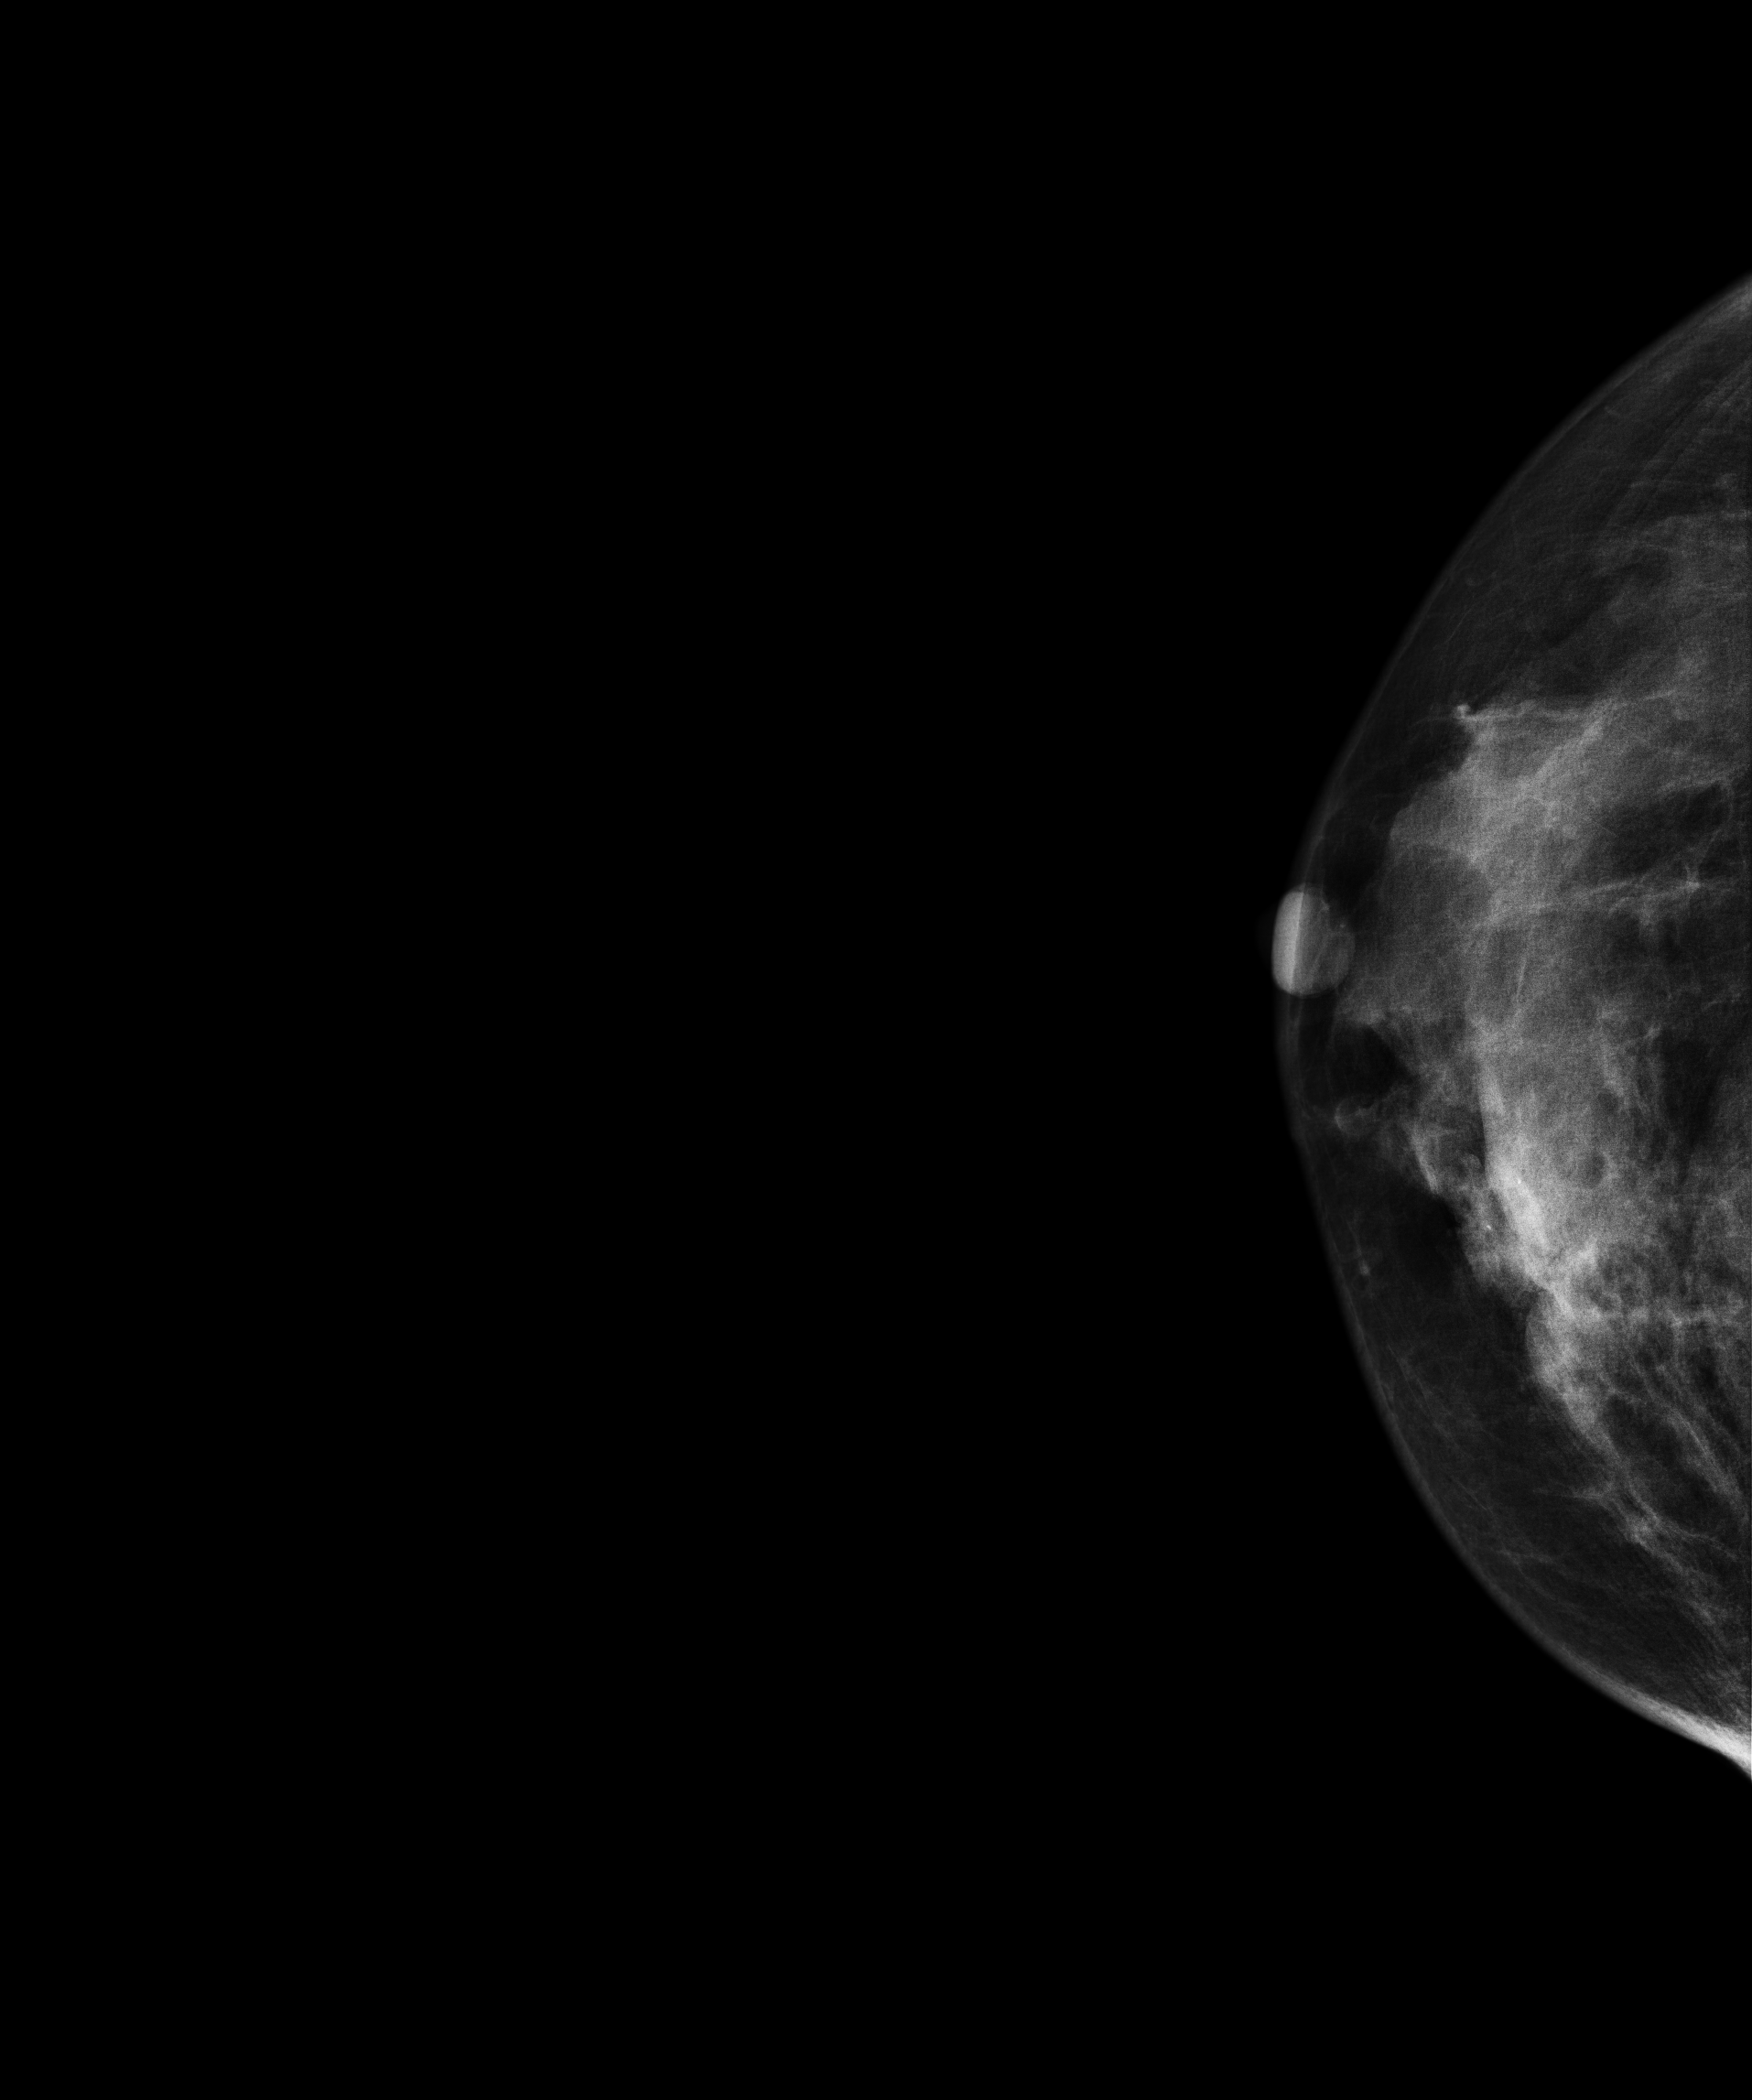
Cranio-caudal mammogram of the right breast. Patient age 52.
This breast has a mass and calcifications, biopsy-confirmed malignant. Molecular subtype: HER2-enriched.